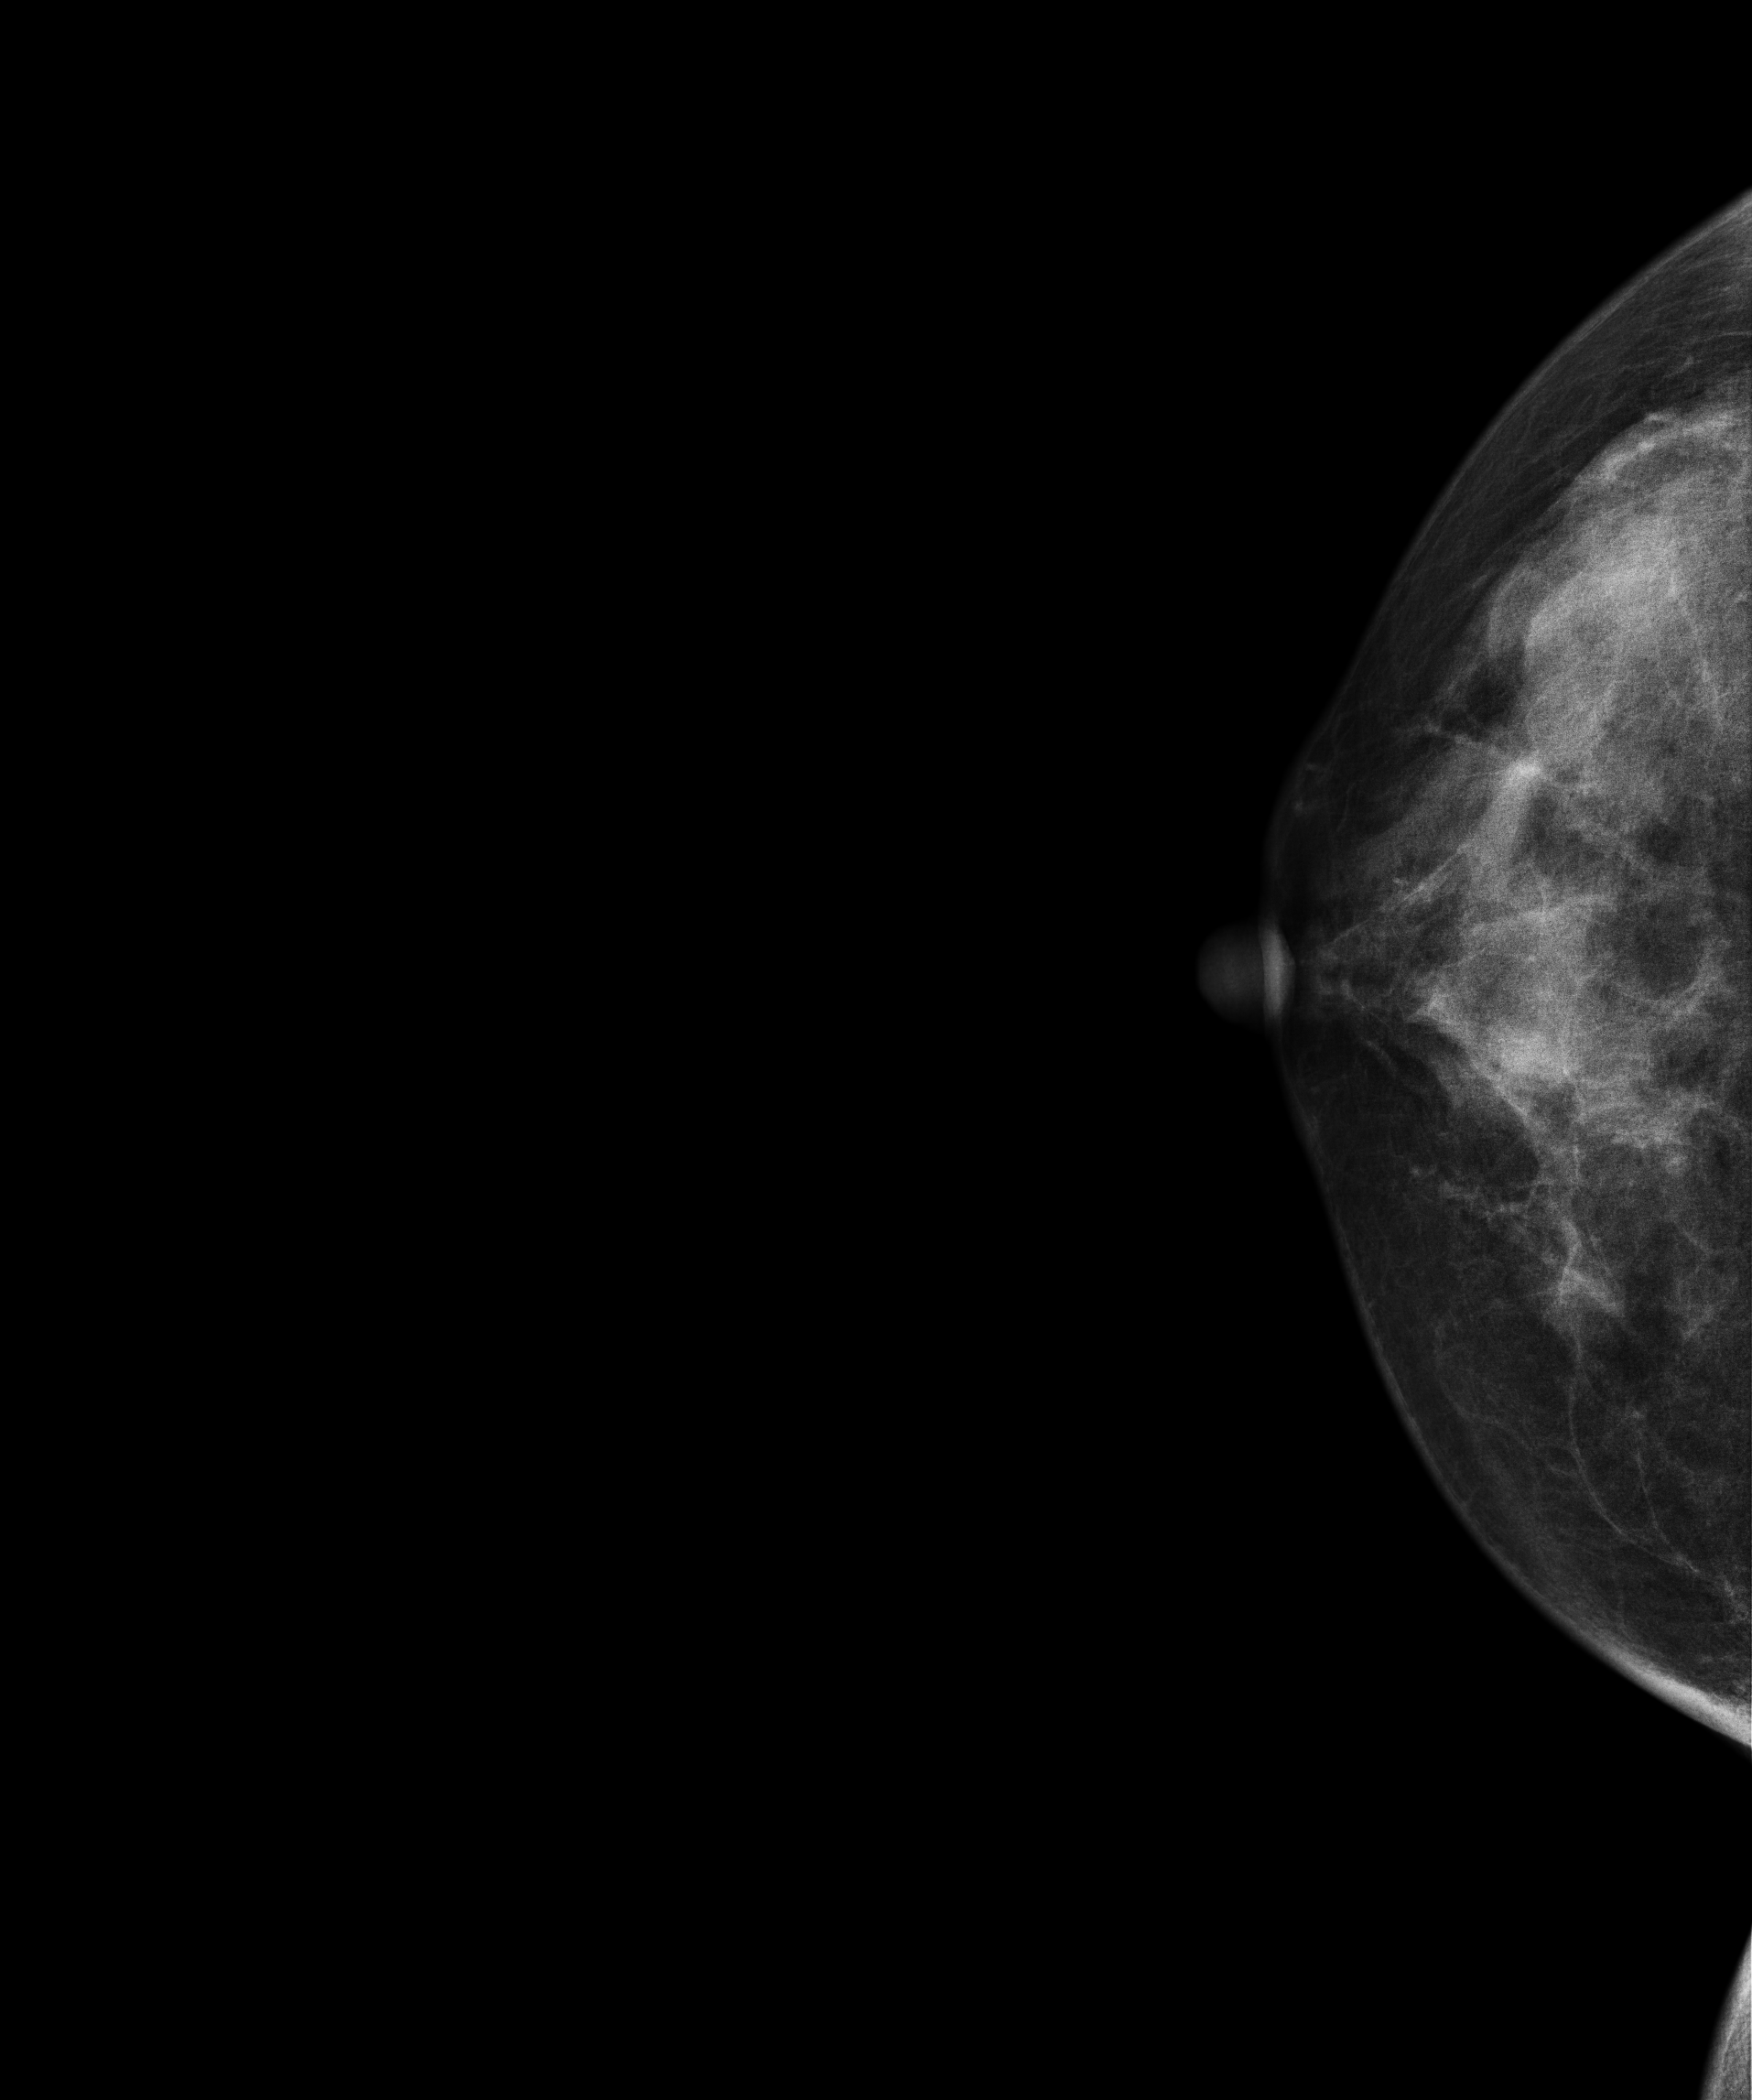
Right-breast mammogram, CC. 49 y/o patient.
Contralateral breast — no documented abnormality on this side.